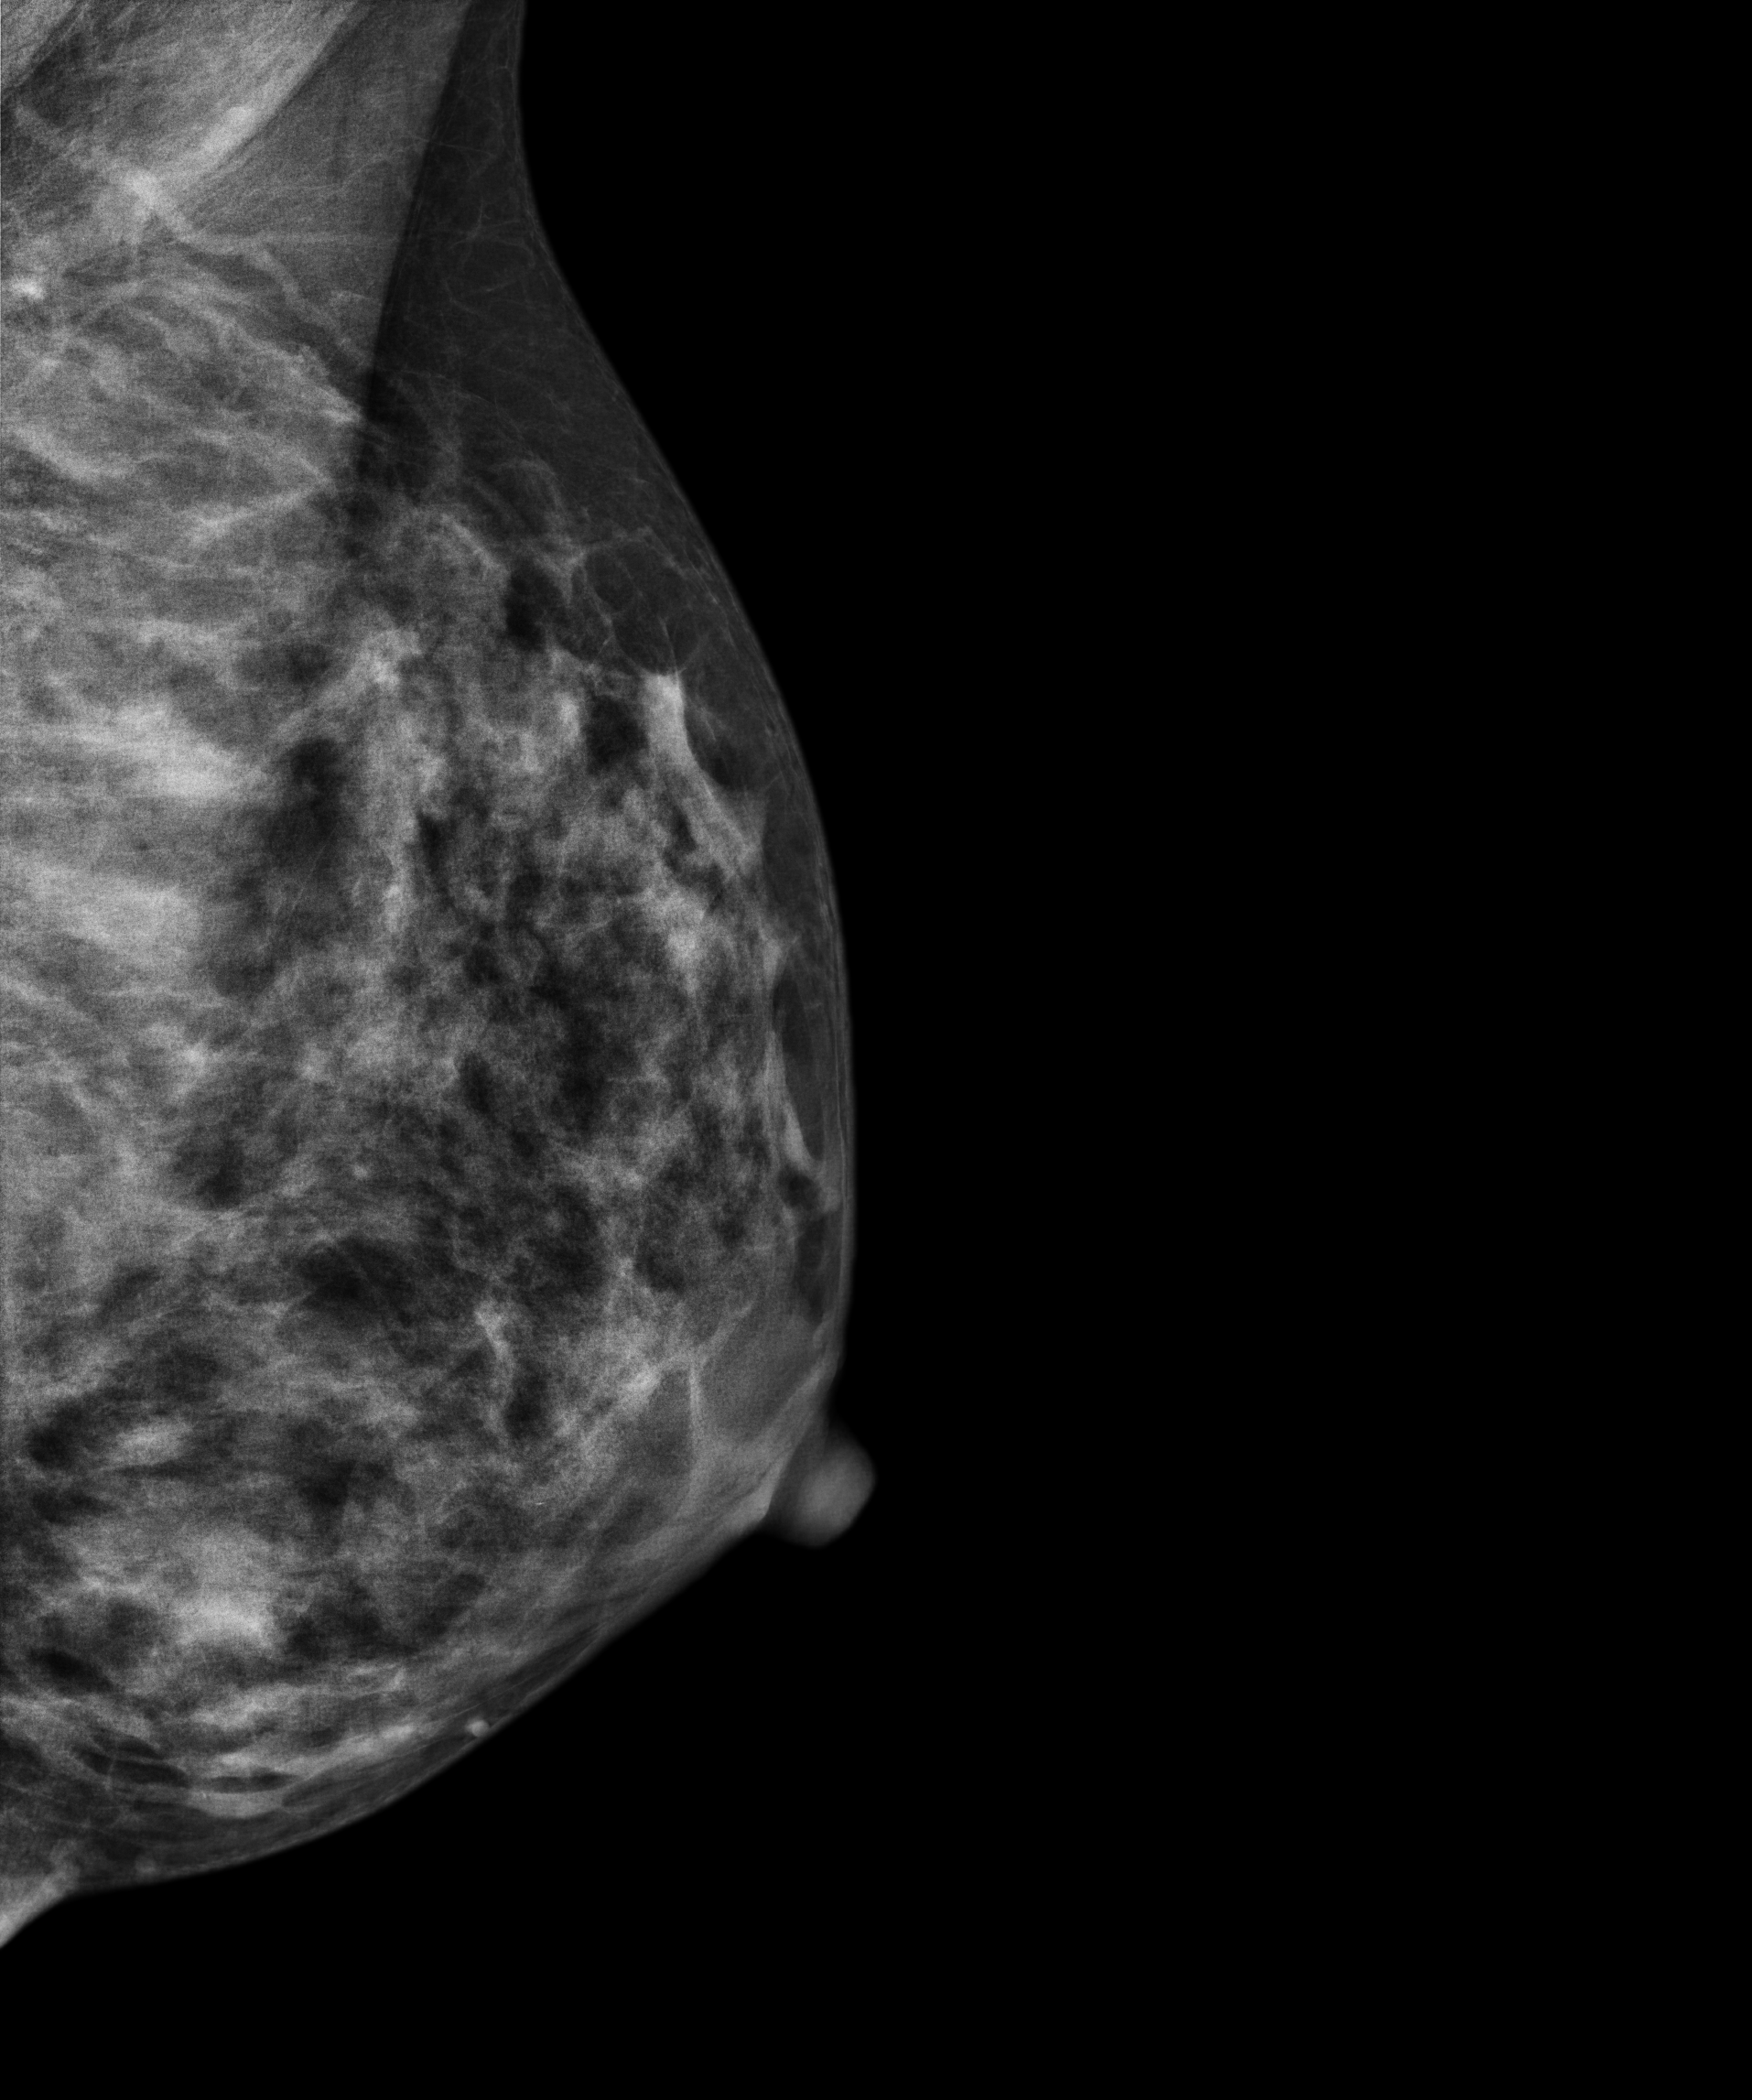
Medio-lateral oblique mammogram of the left breast. Patient age 53.
Contralateral breast — no documented abnormality on this side.